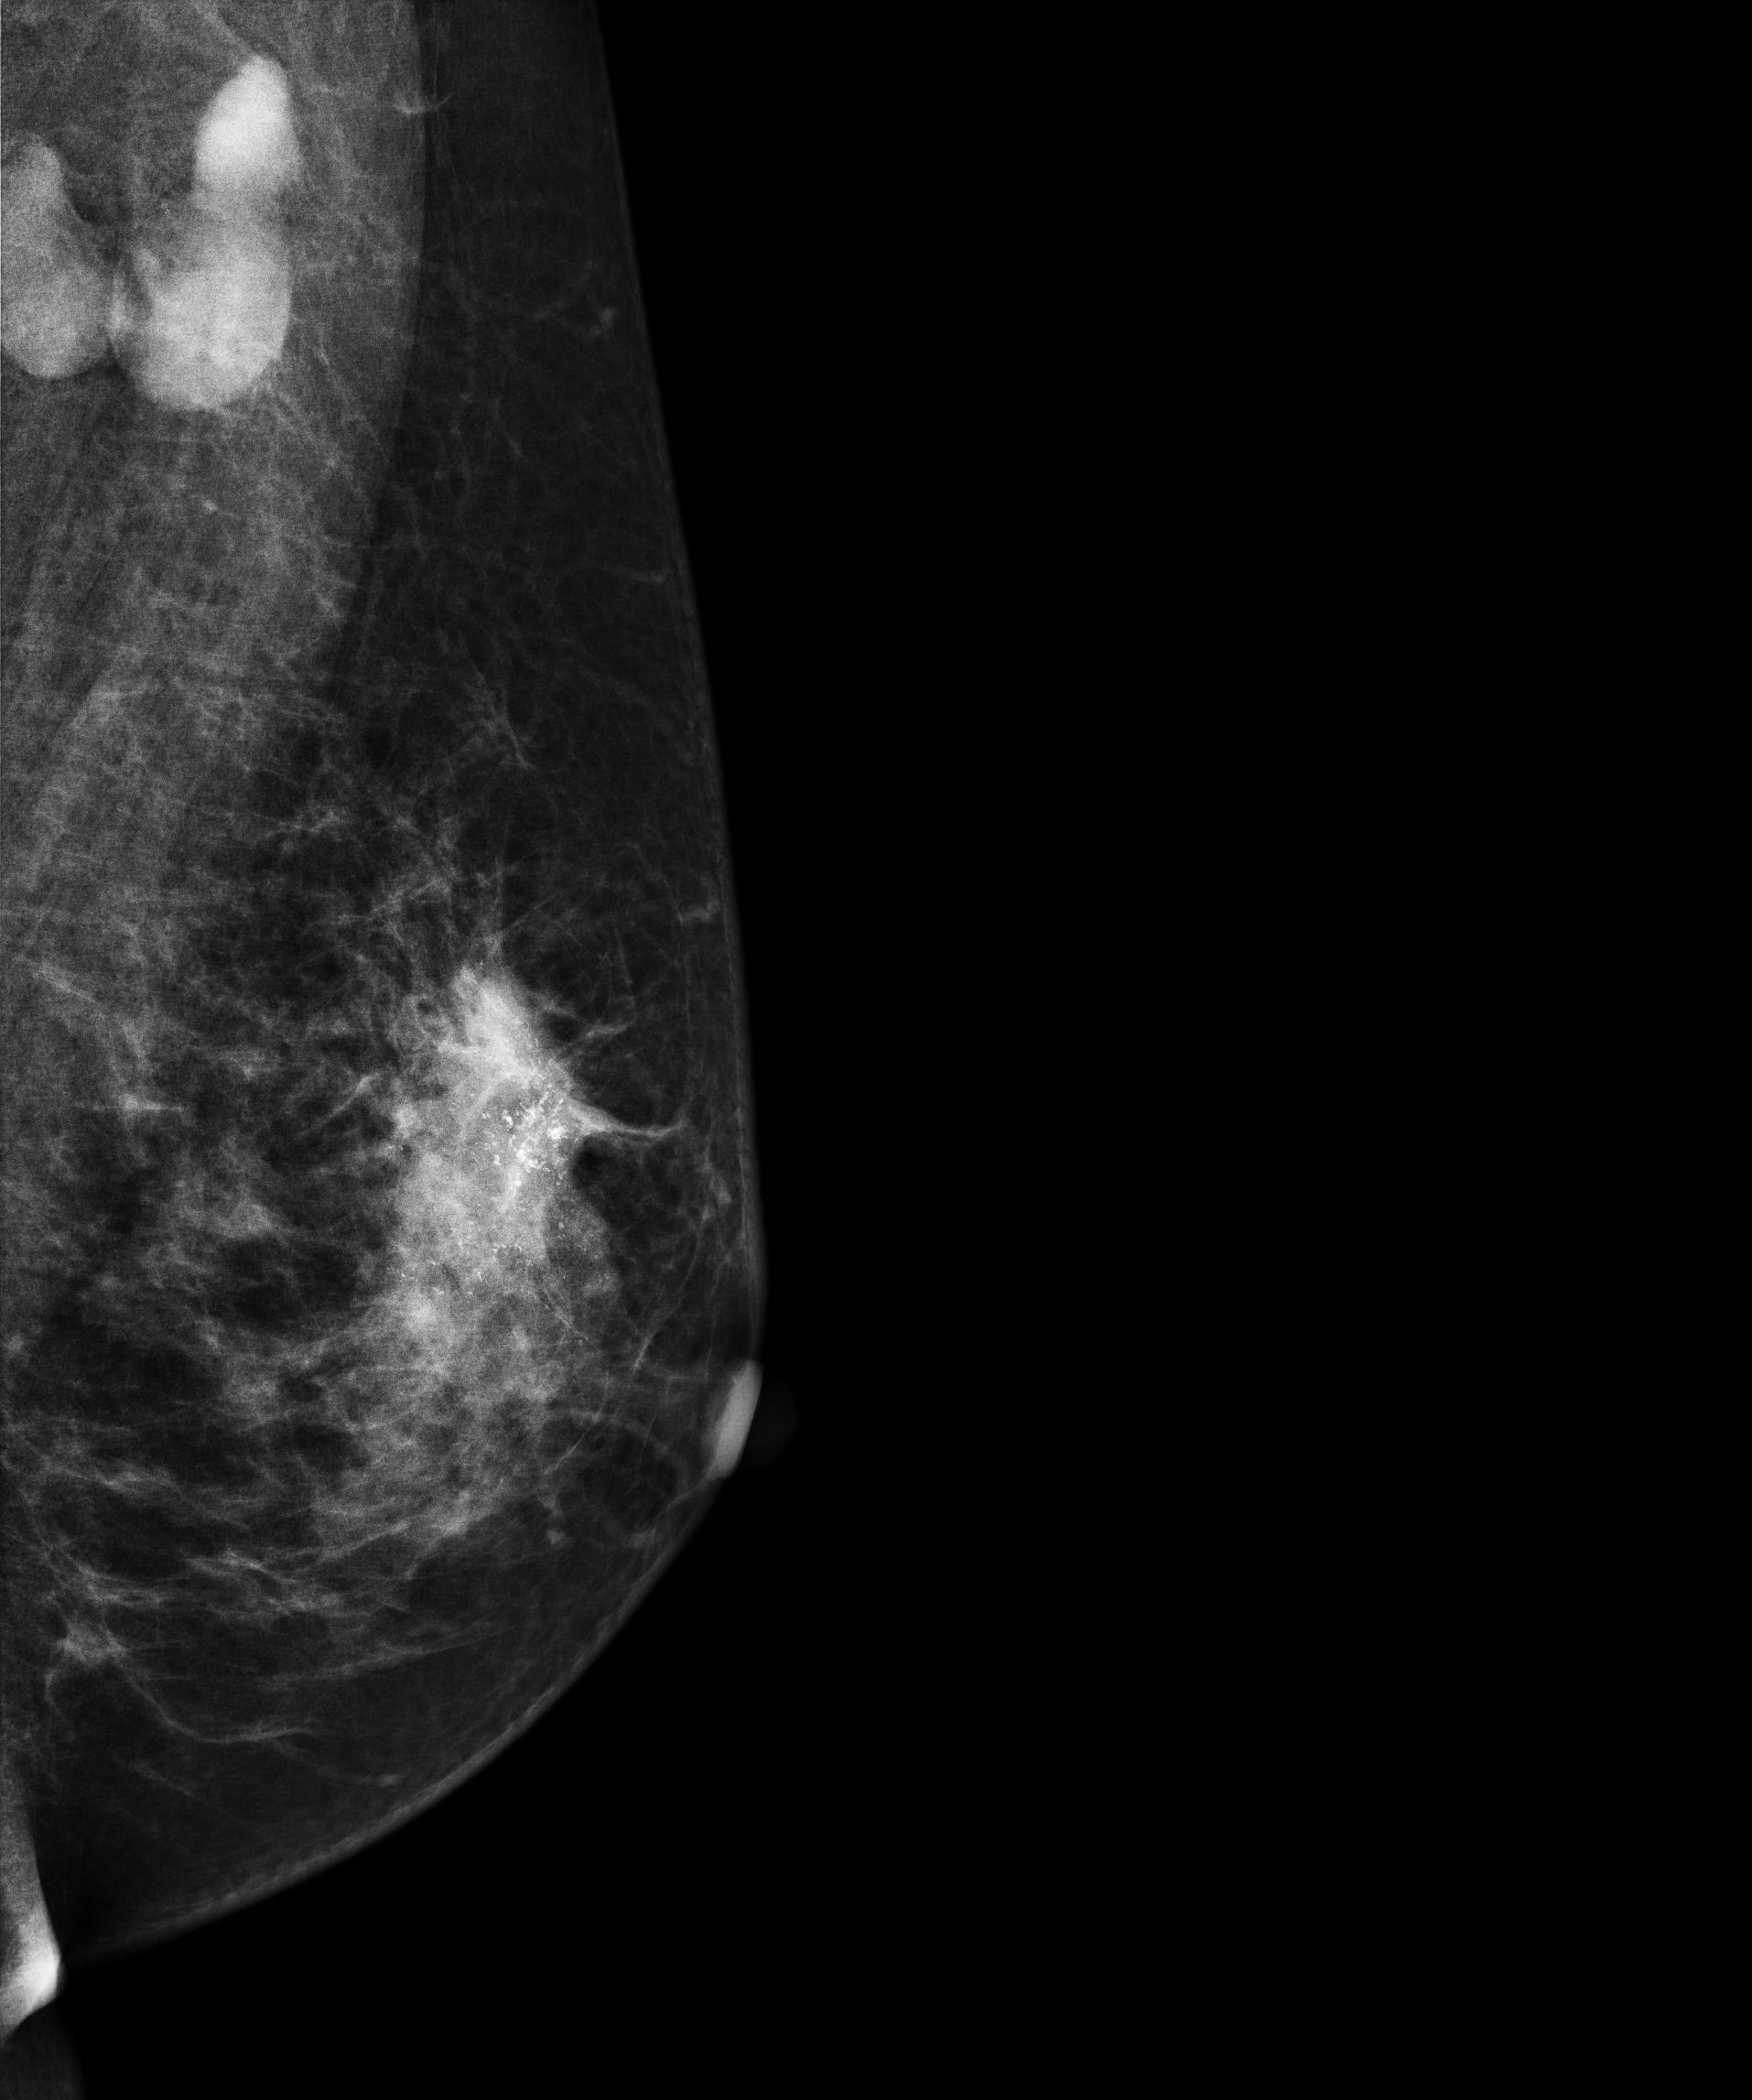
Left-breast mammogram, medio-lateral oblique. 42 y/o patient.
This breast has a mass and calcifications, pathology-confirmed malignant. Molecular subtype: HER2-enriched.